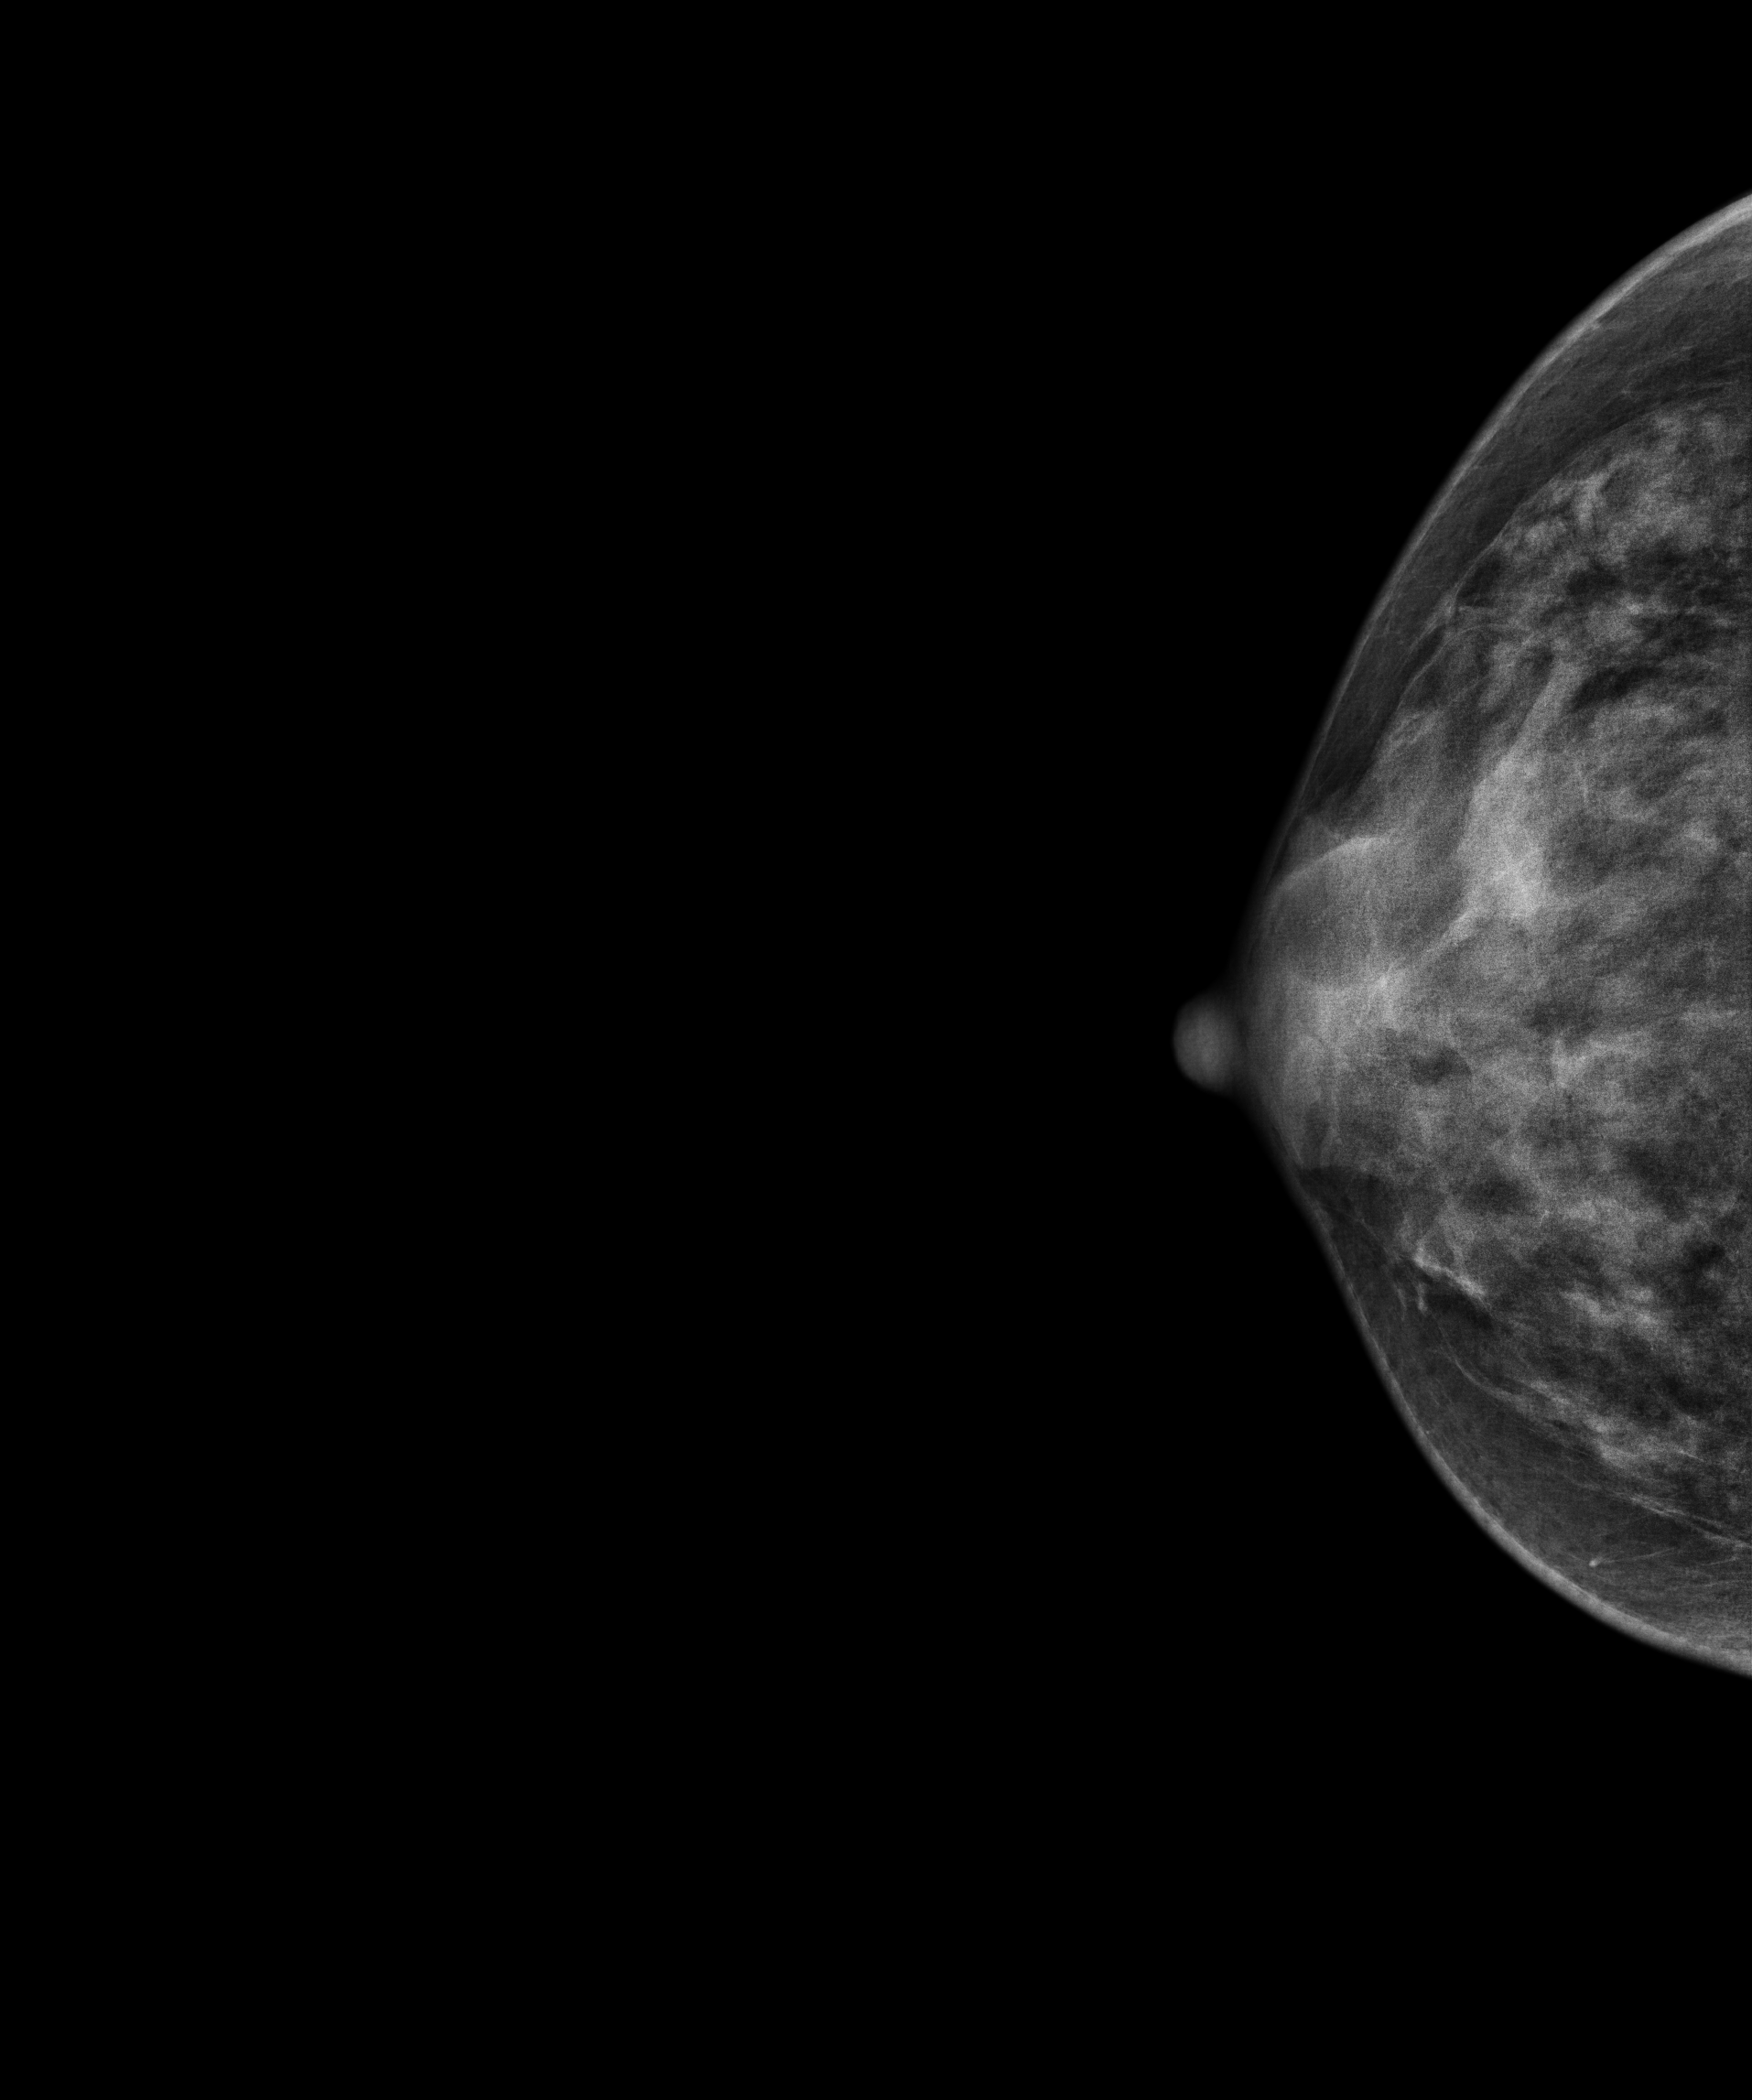
CC mammogram of the right breast. Patient age 35.
Contralateral breast — no documented abnormality on this side.